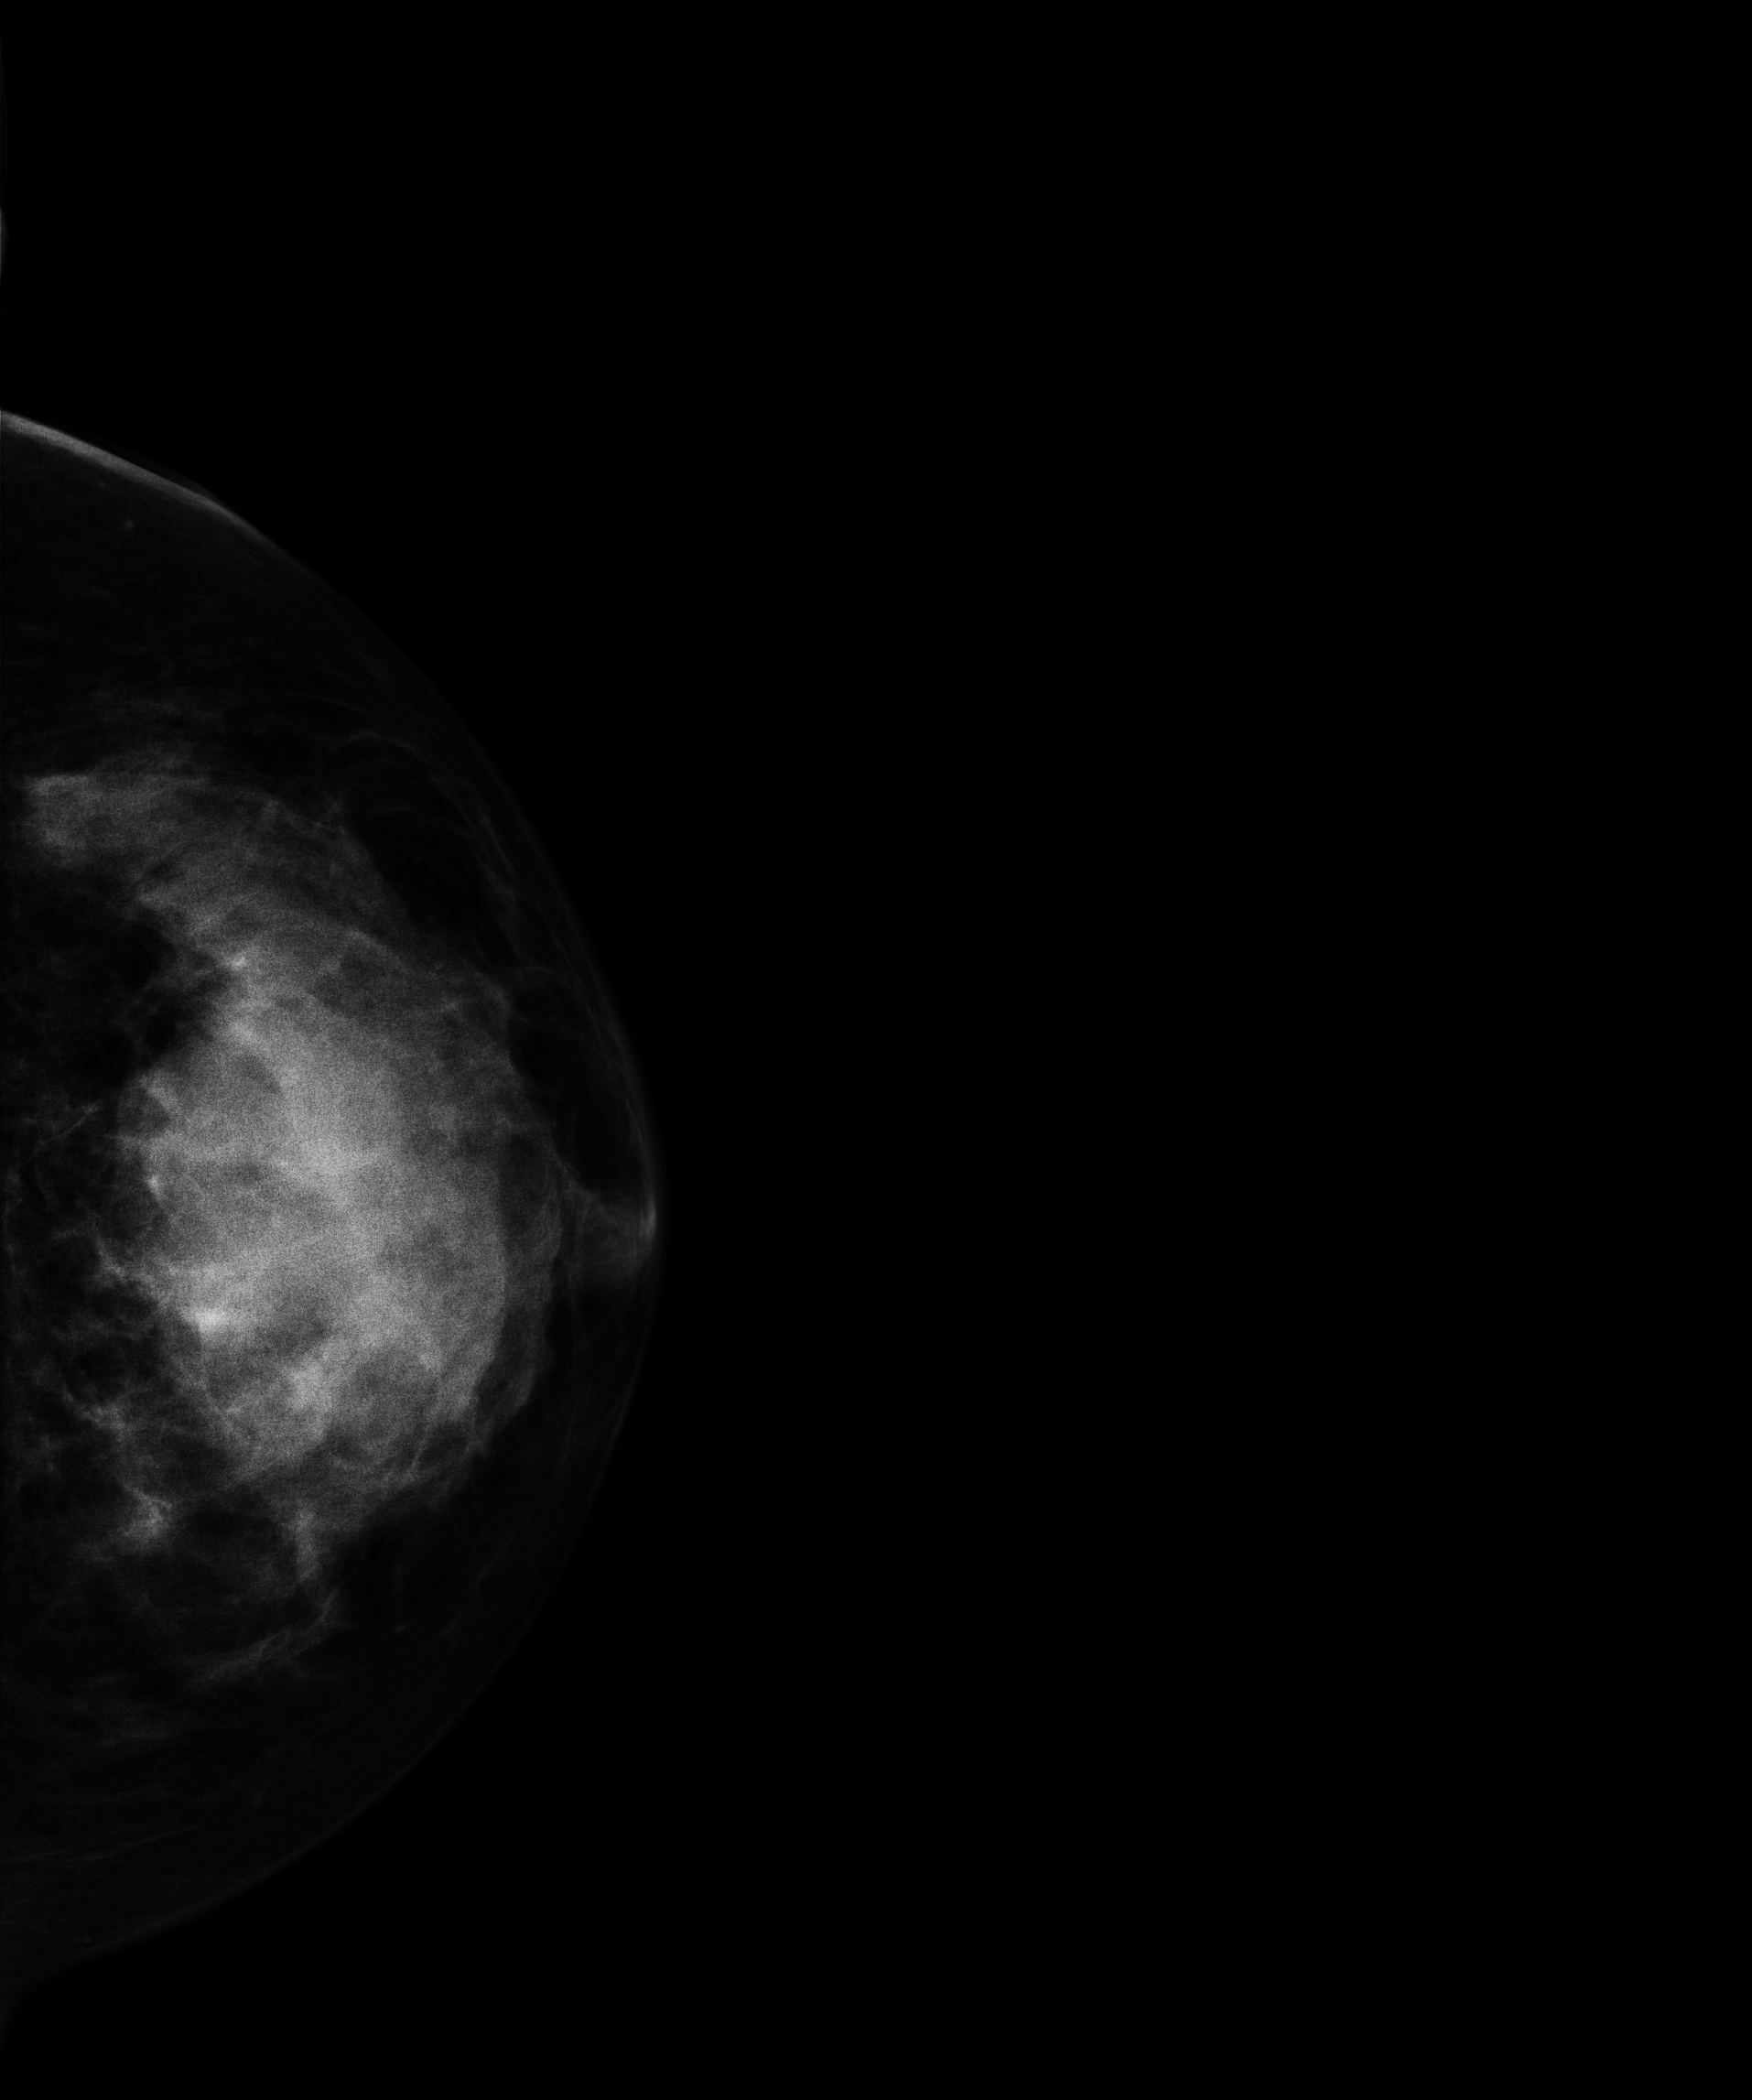
Mammogram, left breast, cranio-caudal view. 29 y/o patient.
This breast has a mass, pathology-confirmed malignant. Molecular subtype: triple-negative.